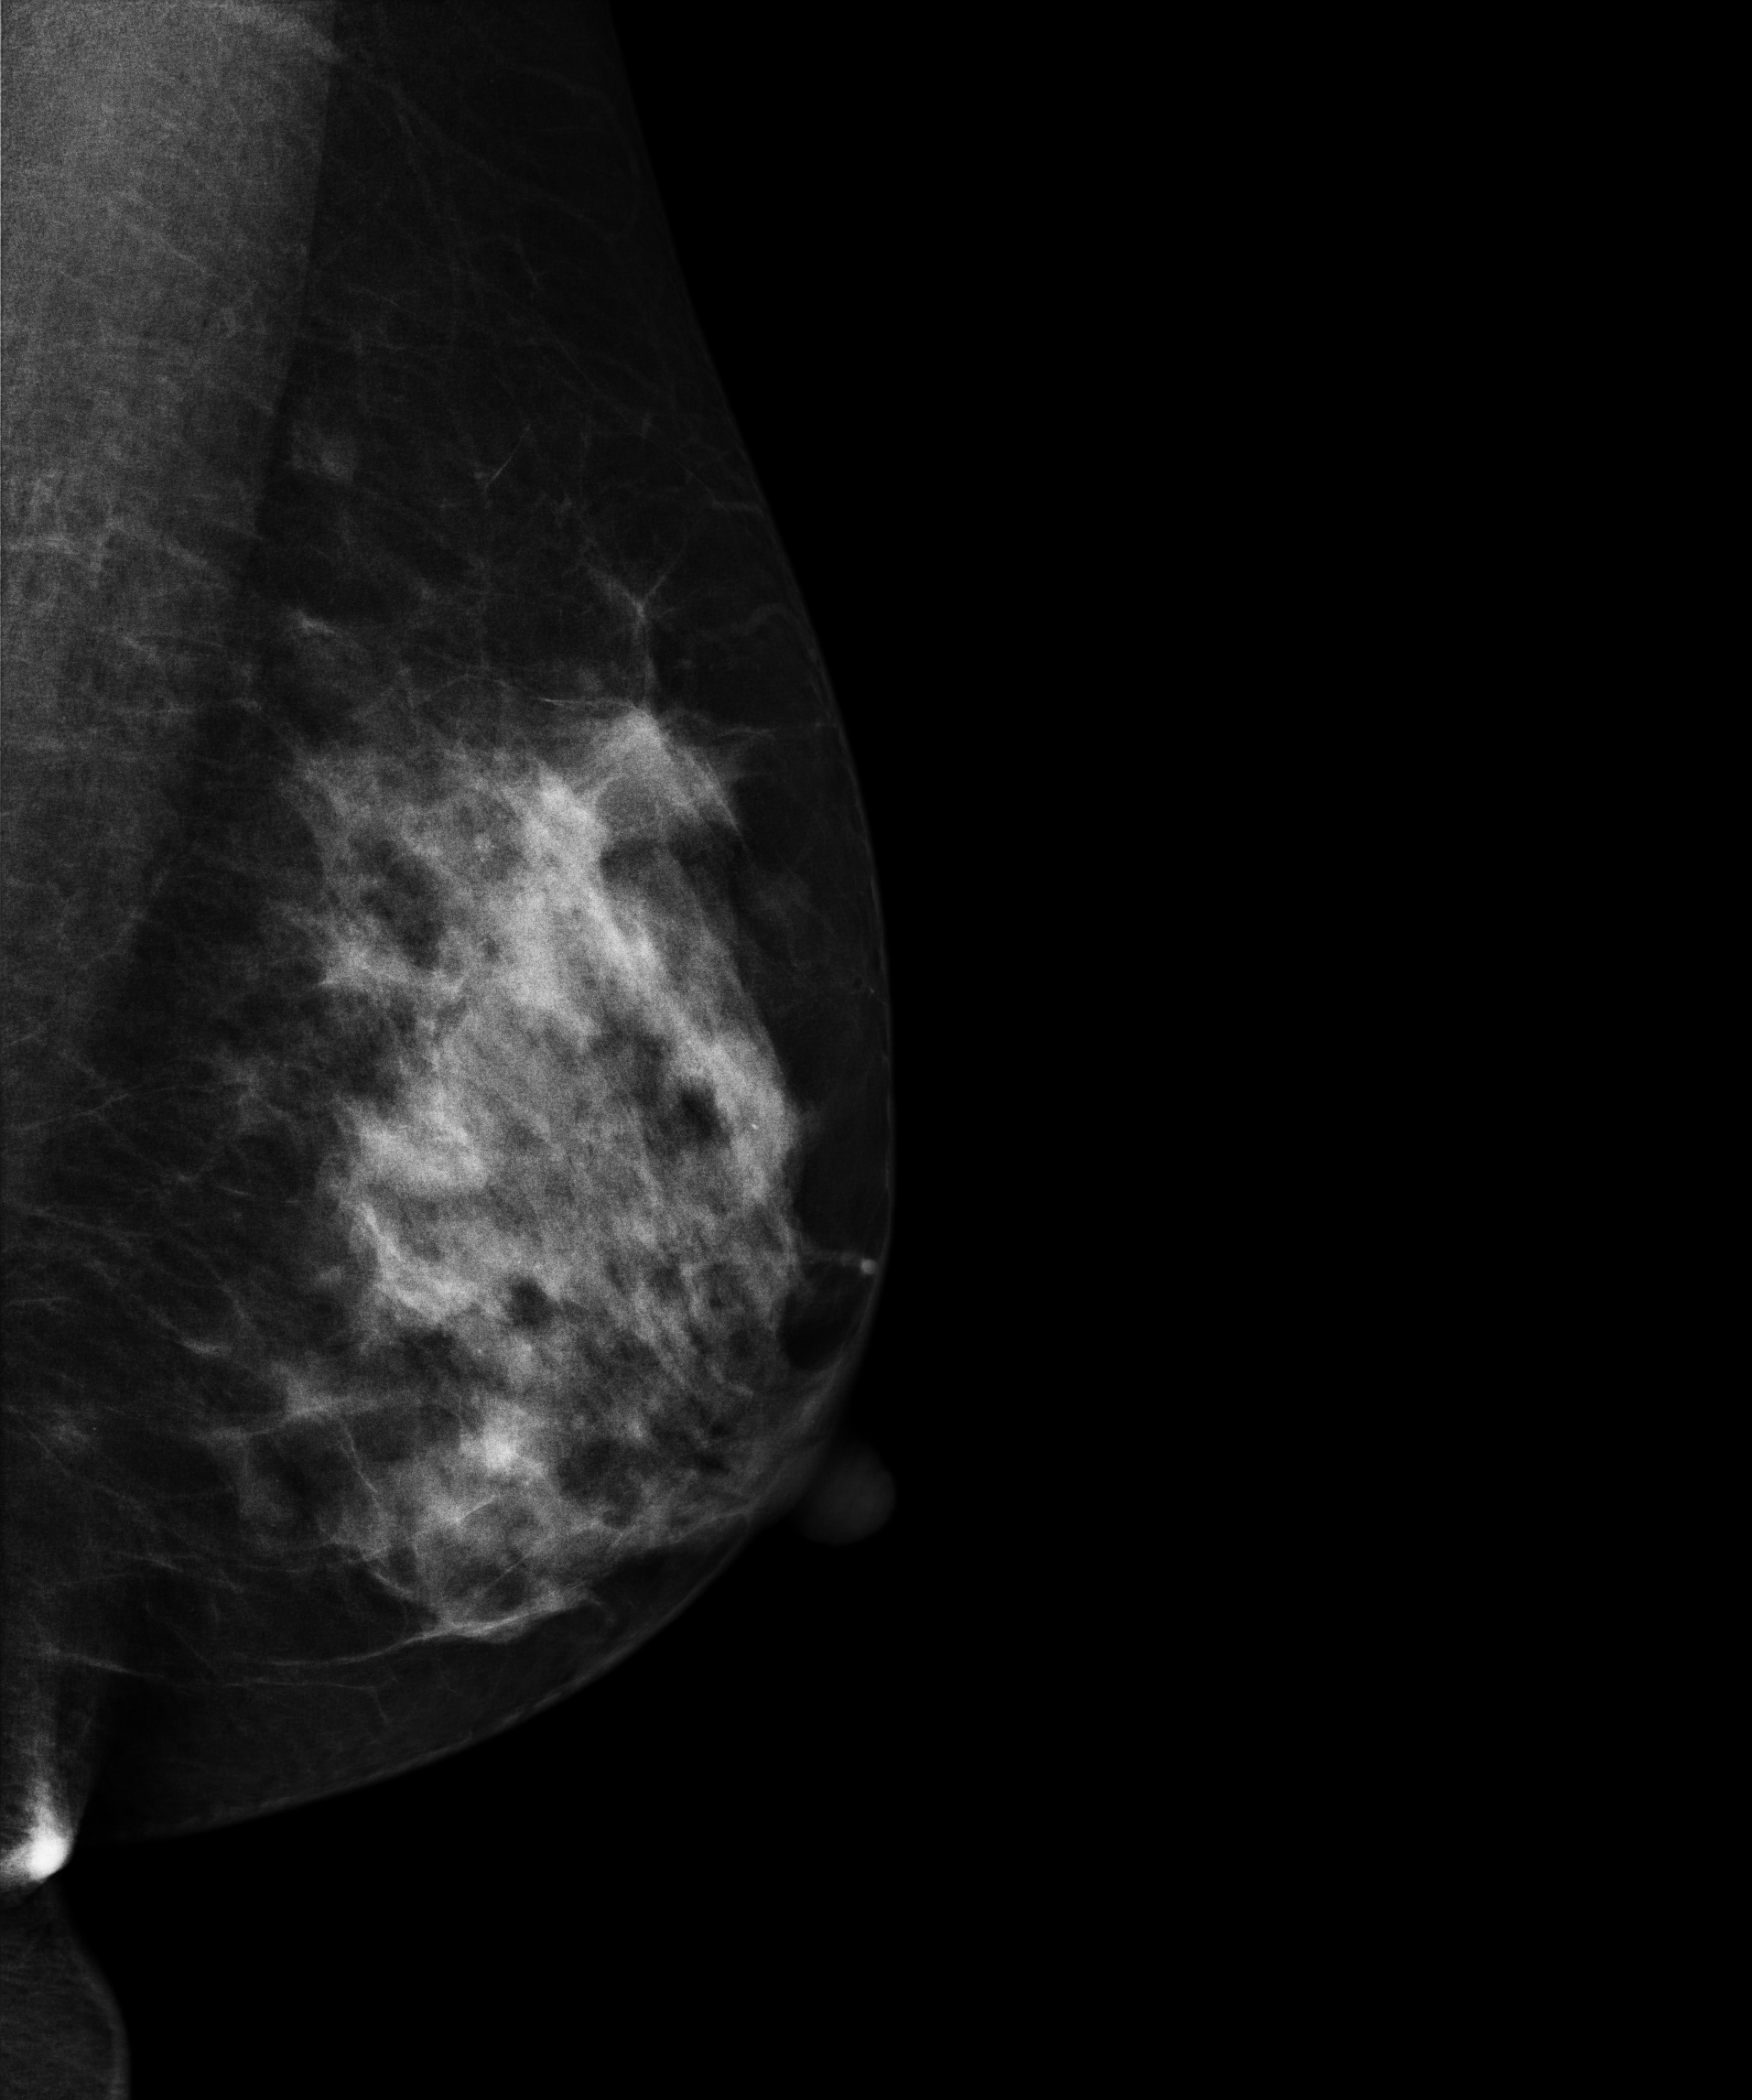
Digital mammography. Left breast, MLO projection. 49 y/o patient.
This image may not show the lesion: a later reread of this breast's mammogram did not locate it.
This breast has a mass, pathology-confirmed benign.